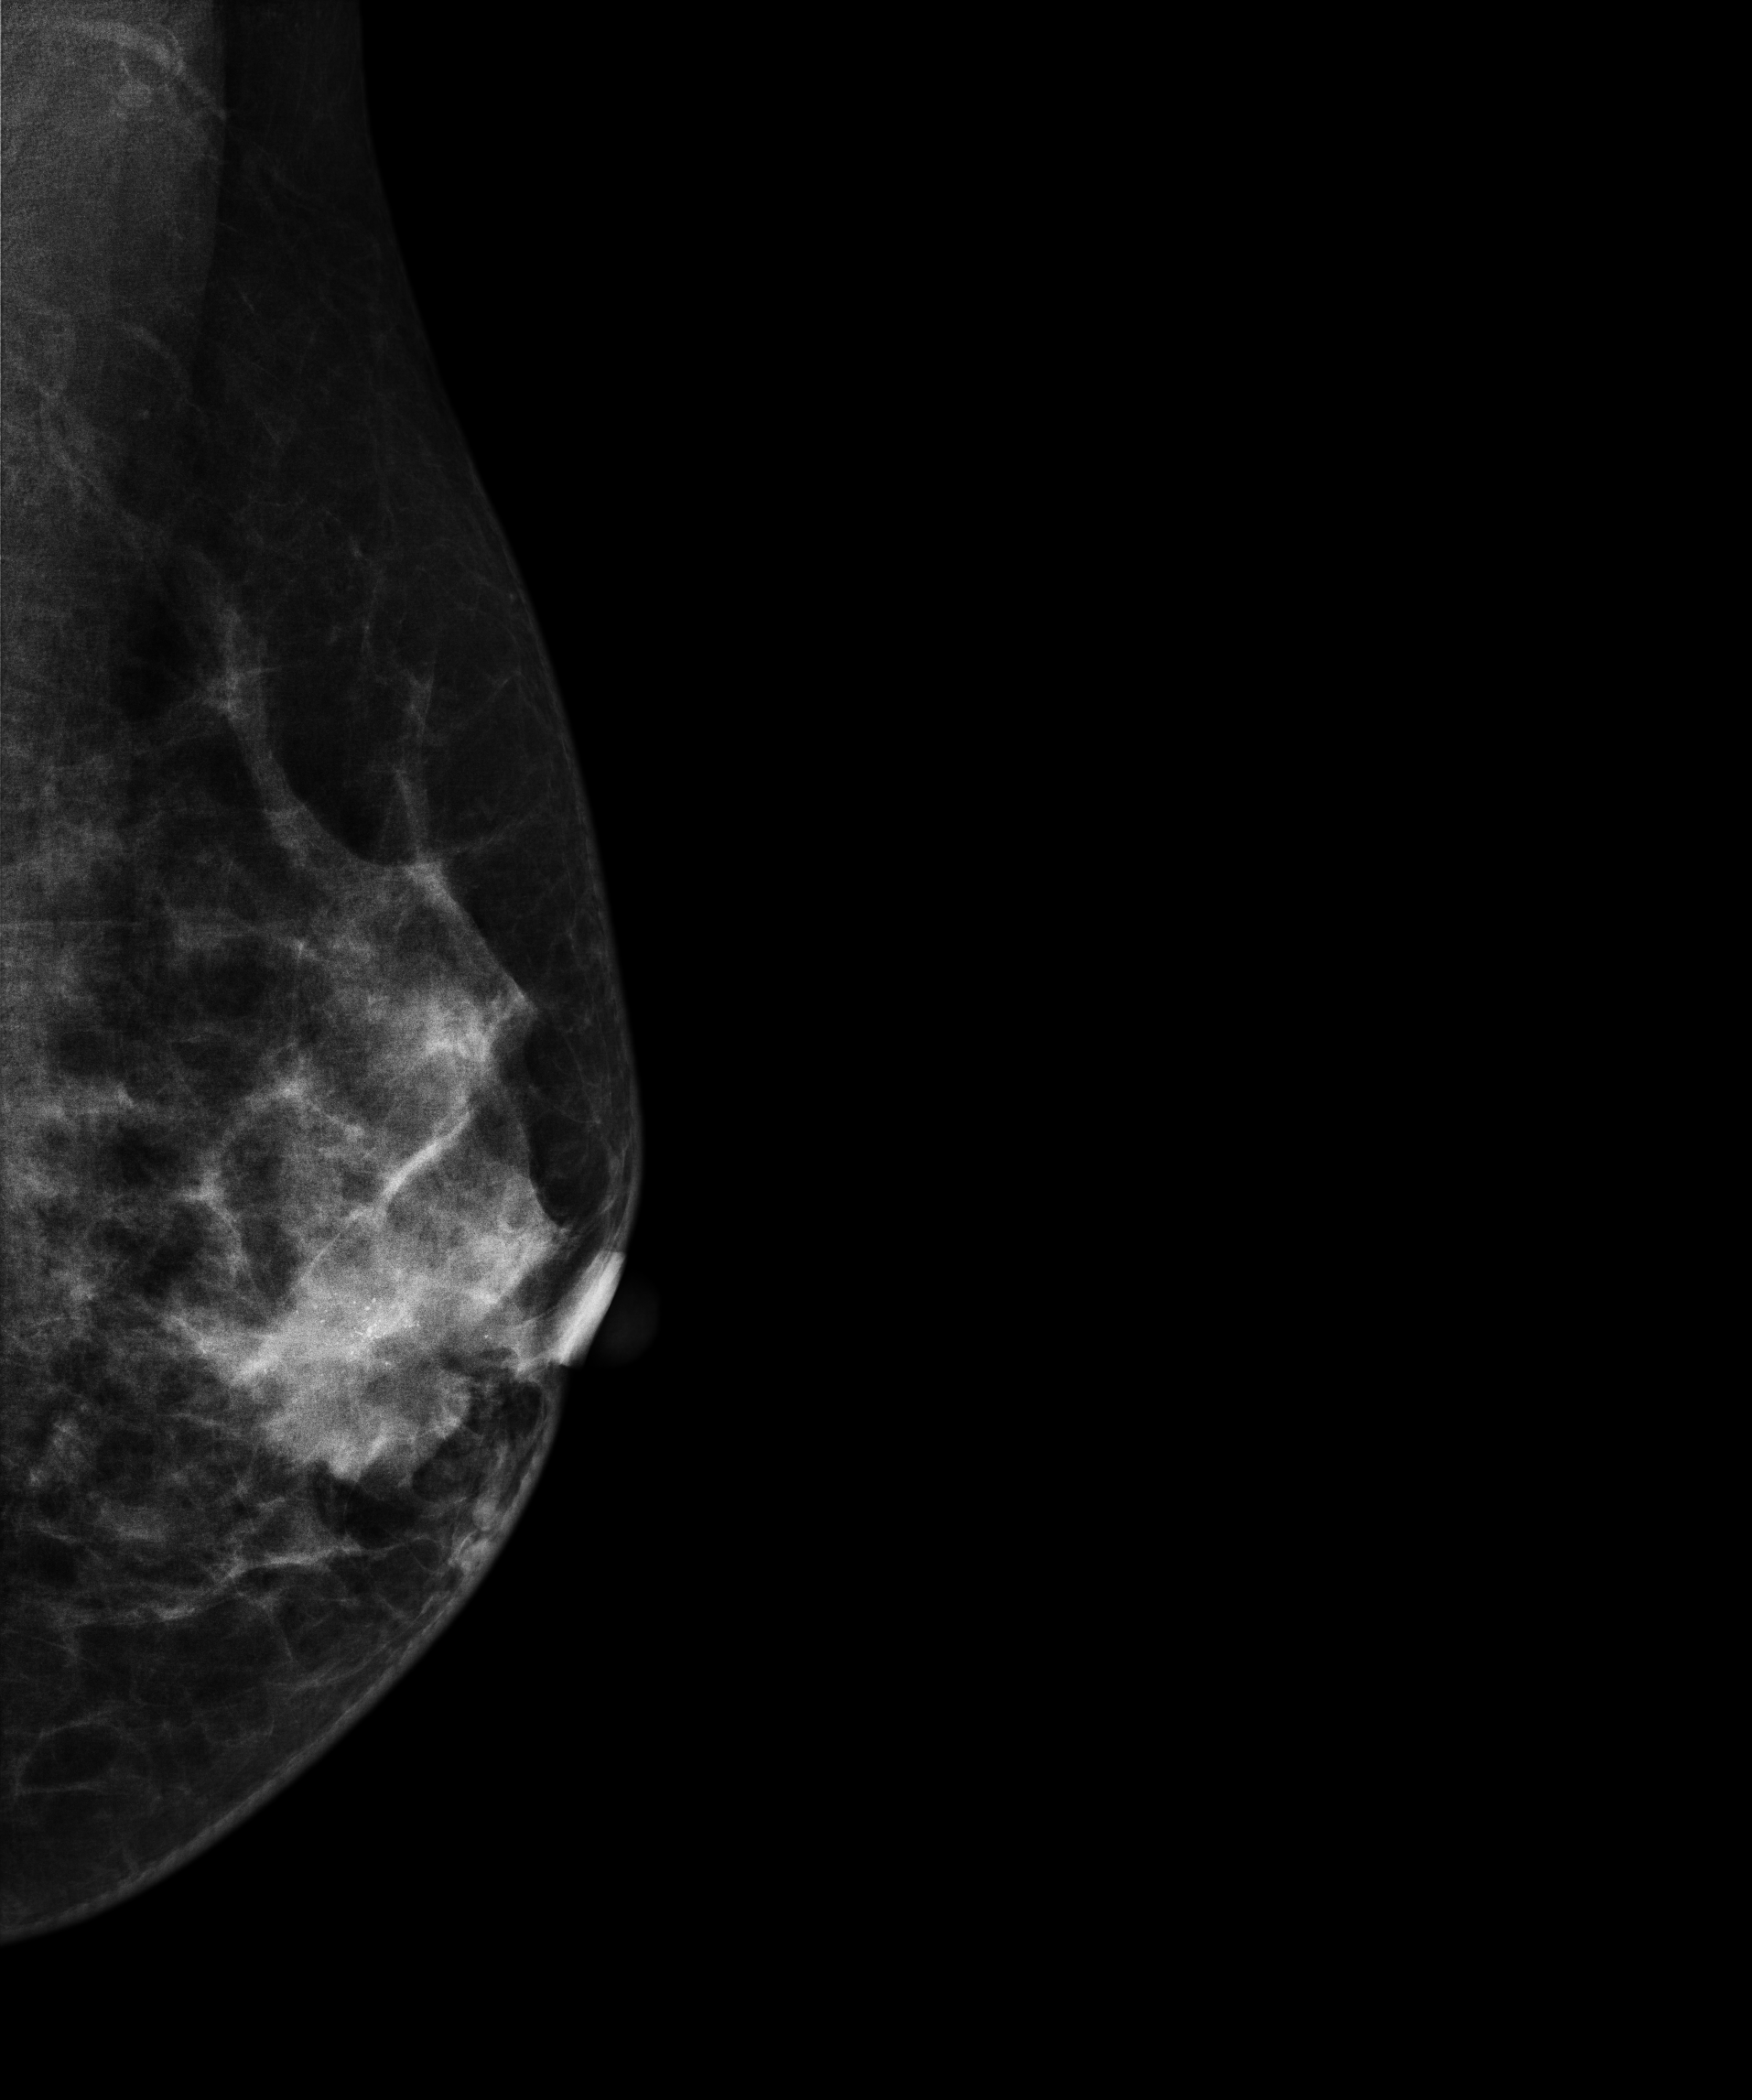
Mammogram, left breast, medio-lateral oblique view. 43-year-old patient.
This breast has a mass and calcifications, pathology-confirmed malignant.